Right-breast mammogram, MLO. 33 y/o patient.
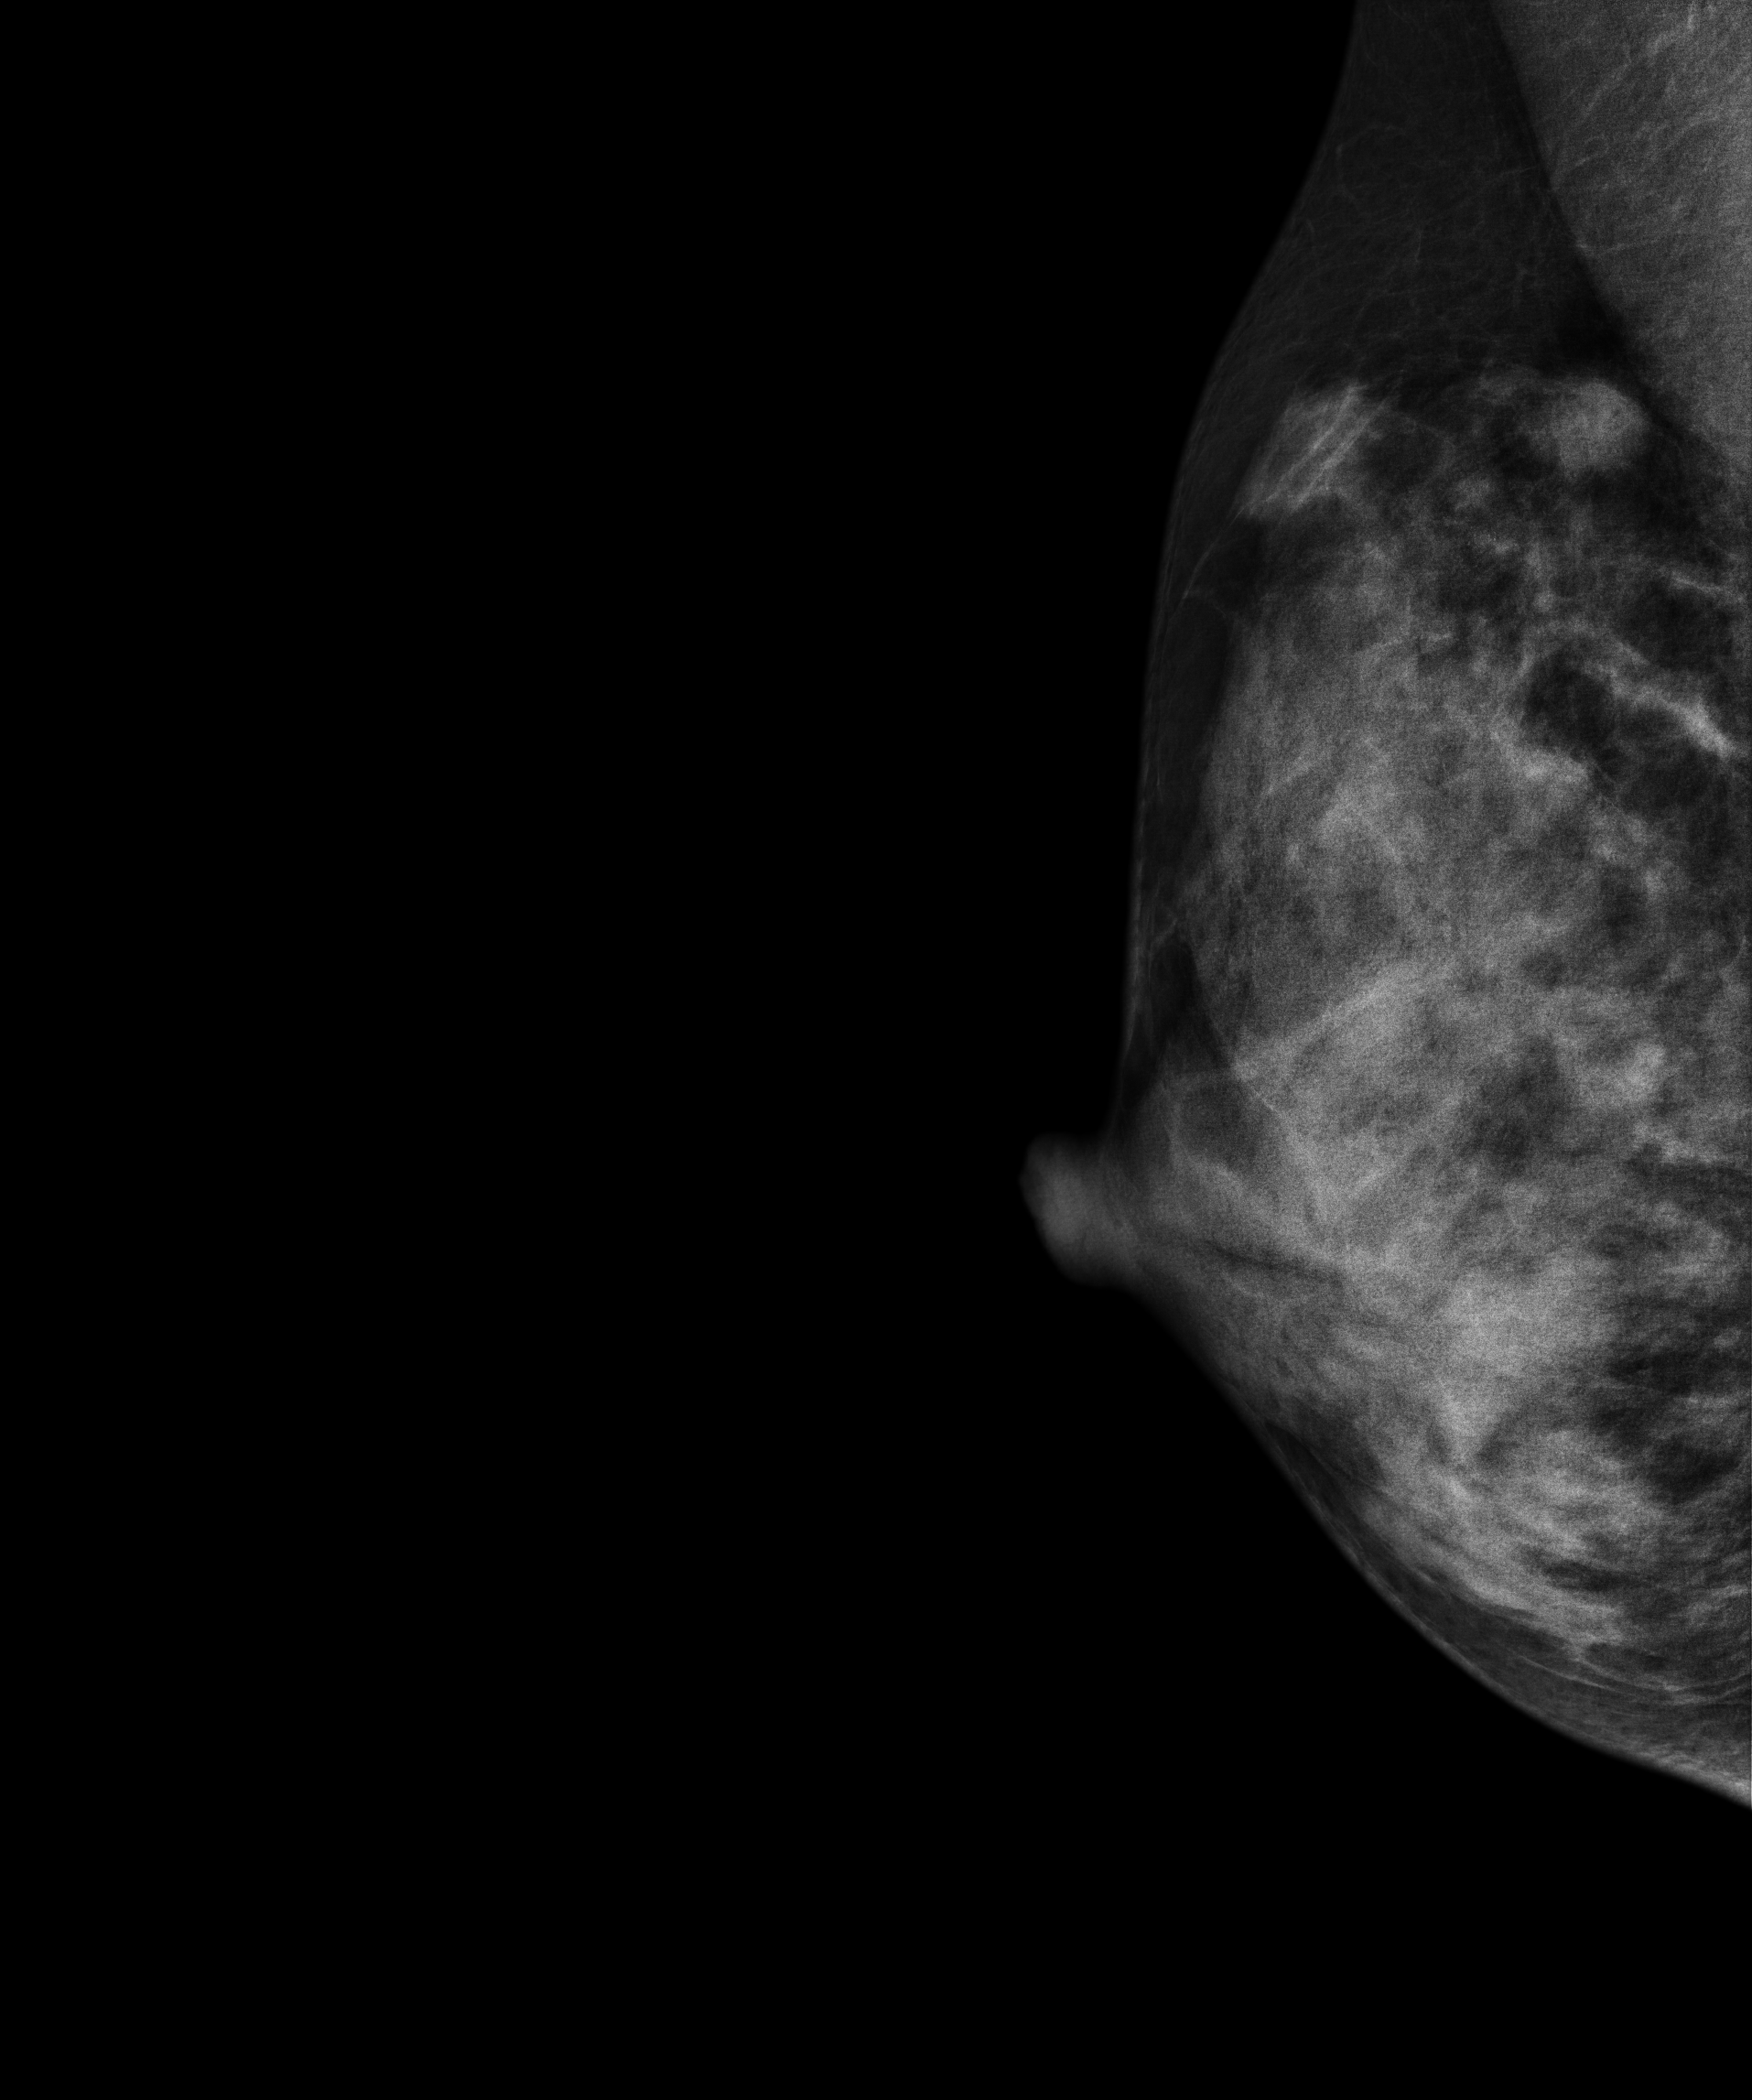
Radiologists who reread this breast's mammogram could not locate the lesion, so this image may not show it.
This breast has a mass, pathology-confirmed malignant. Molecular subtype: luminal A.